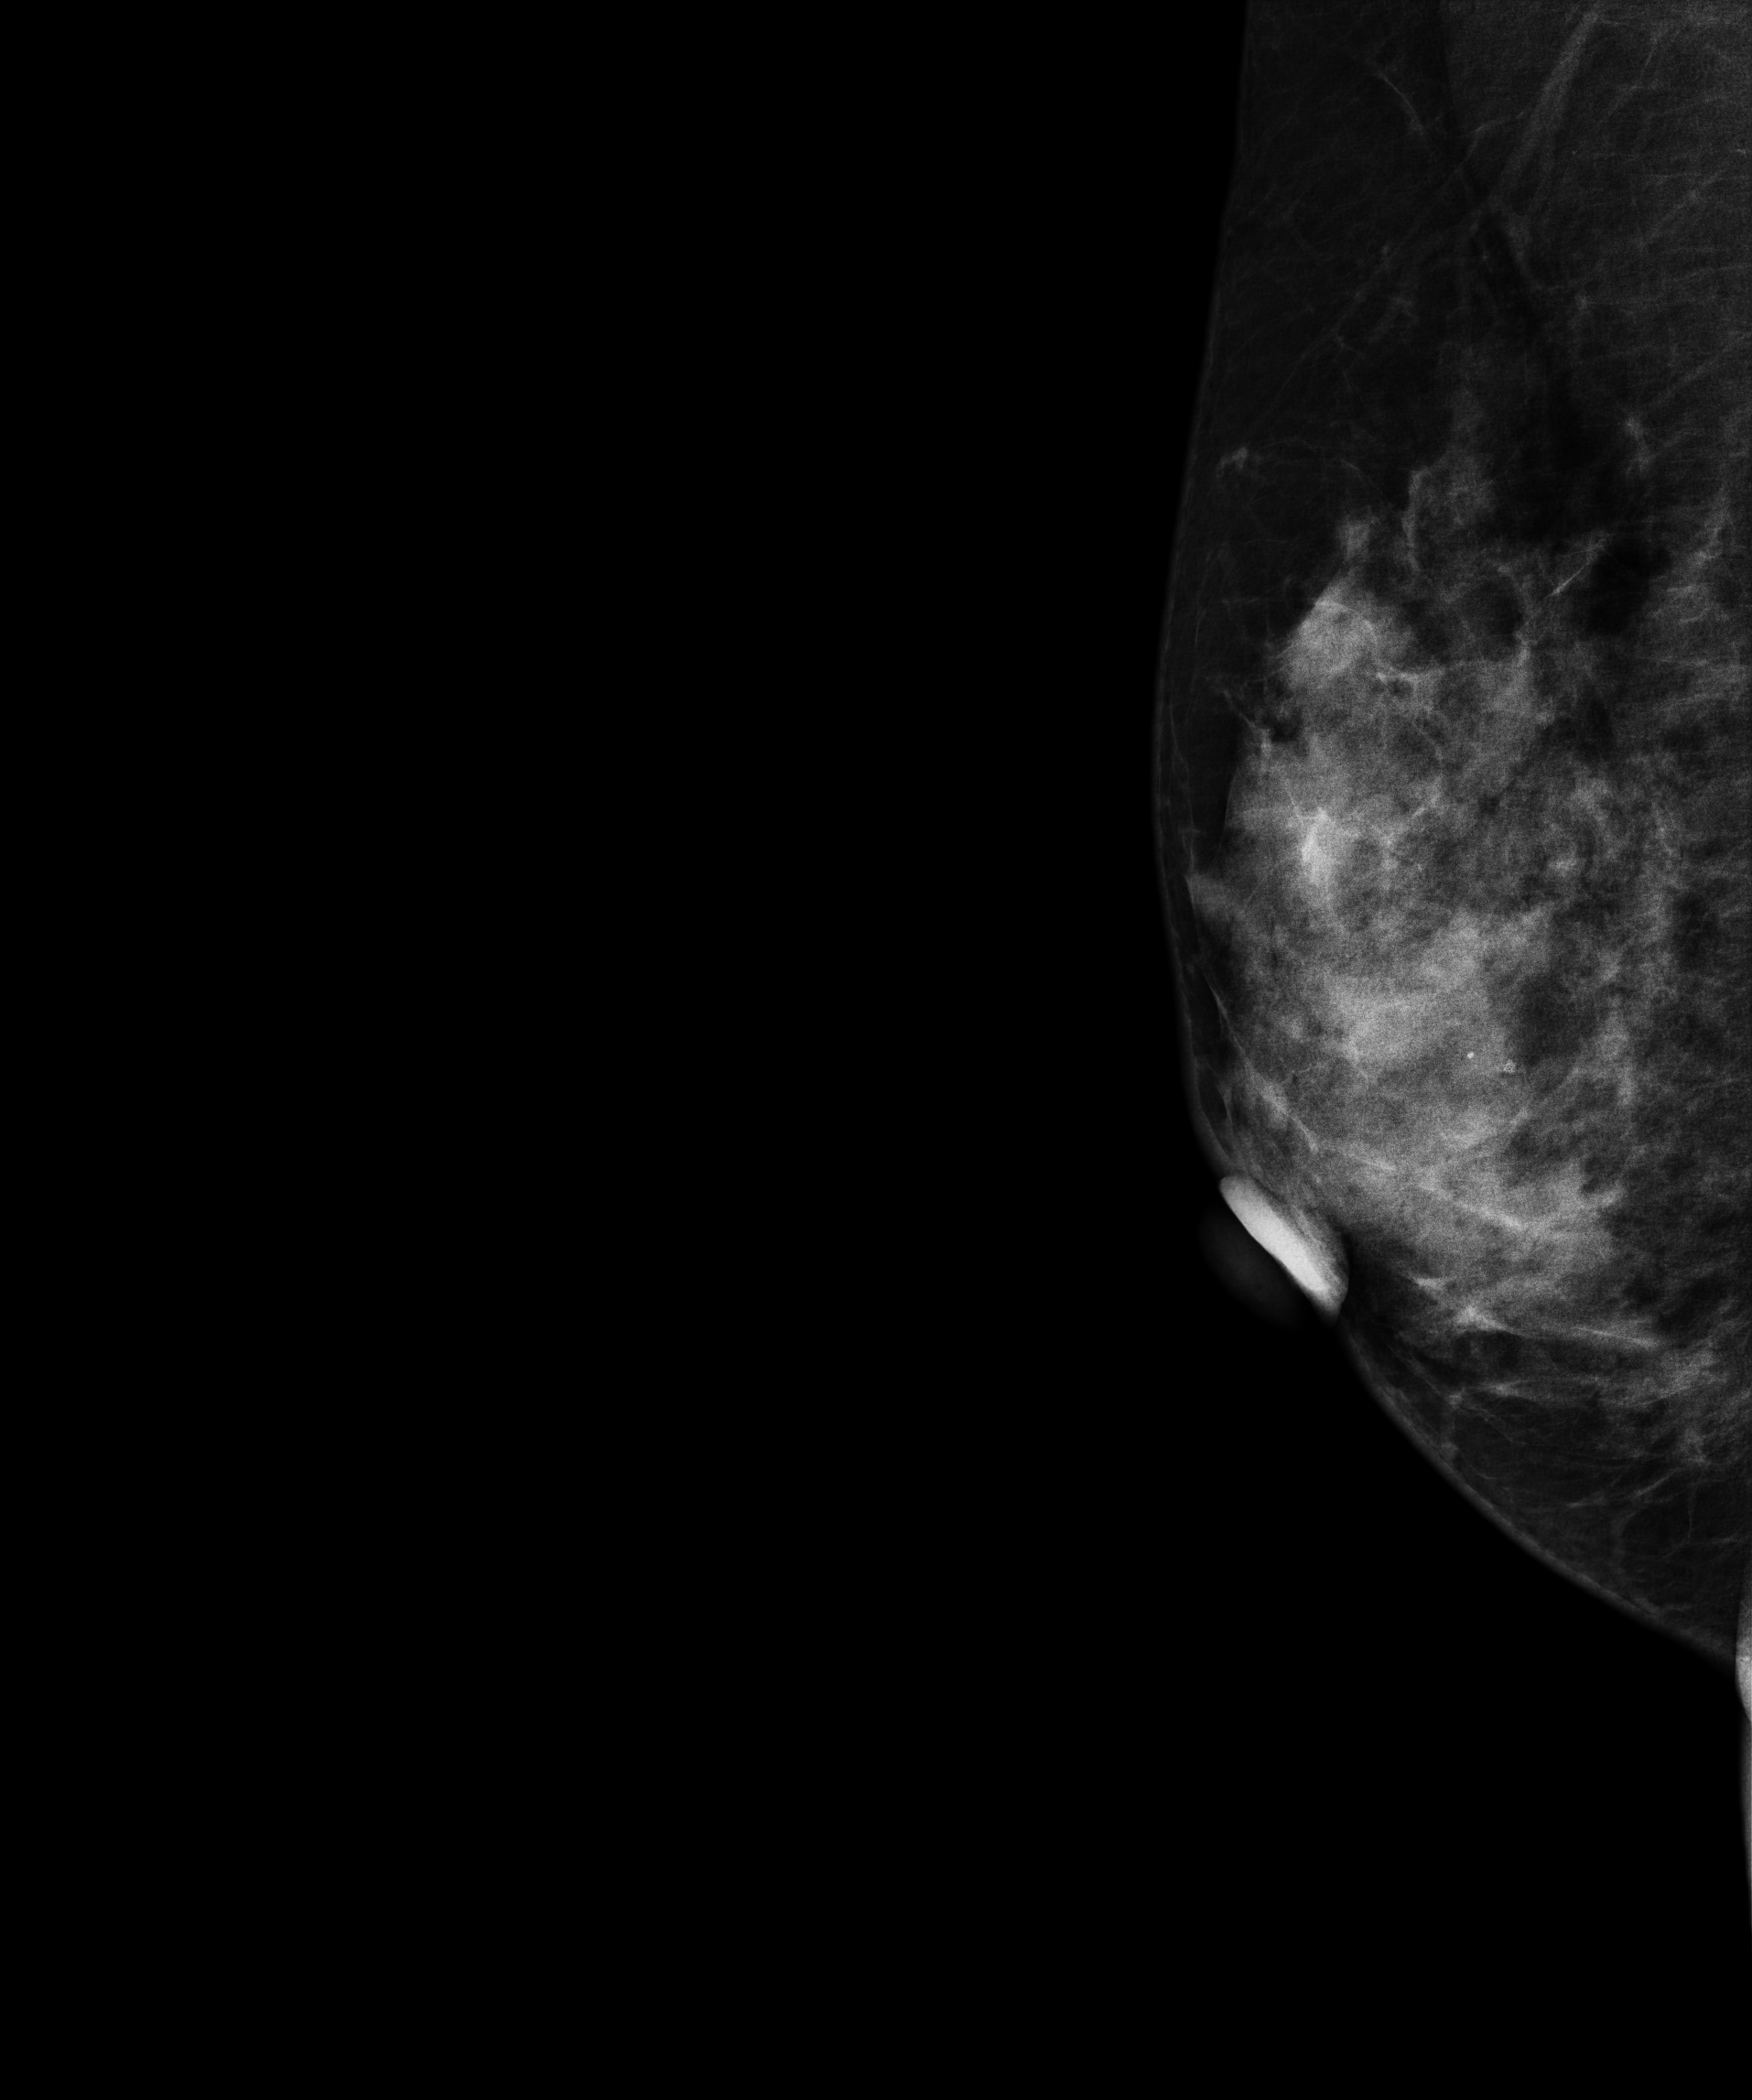
Mammogram, right breast, MLO view. 49 y/o patient.
Contralateral breast — no documented abnormality on this side.